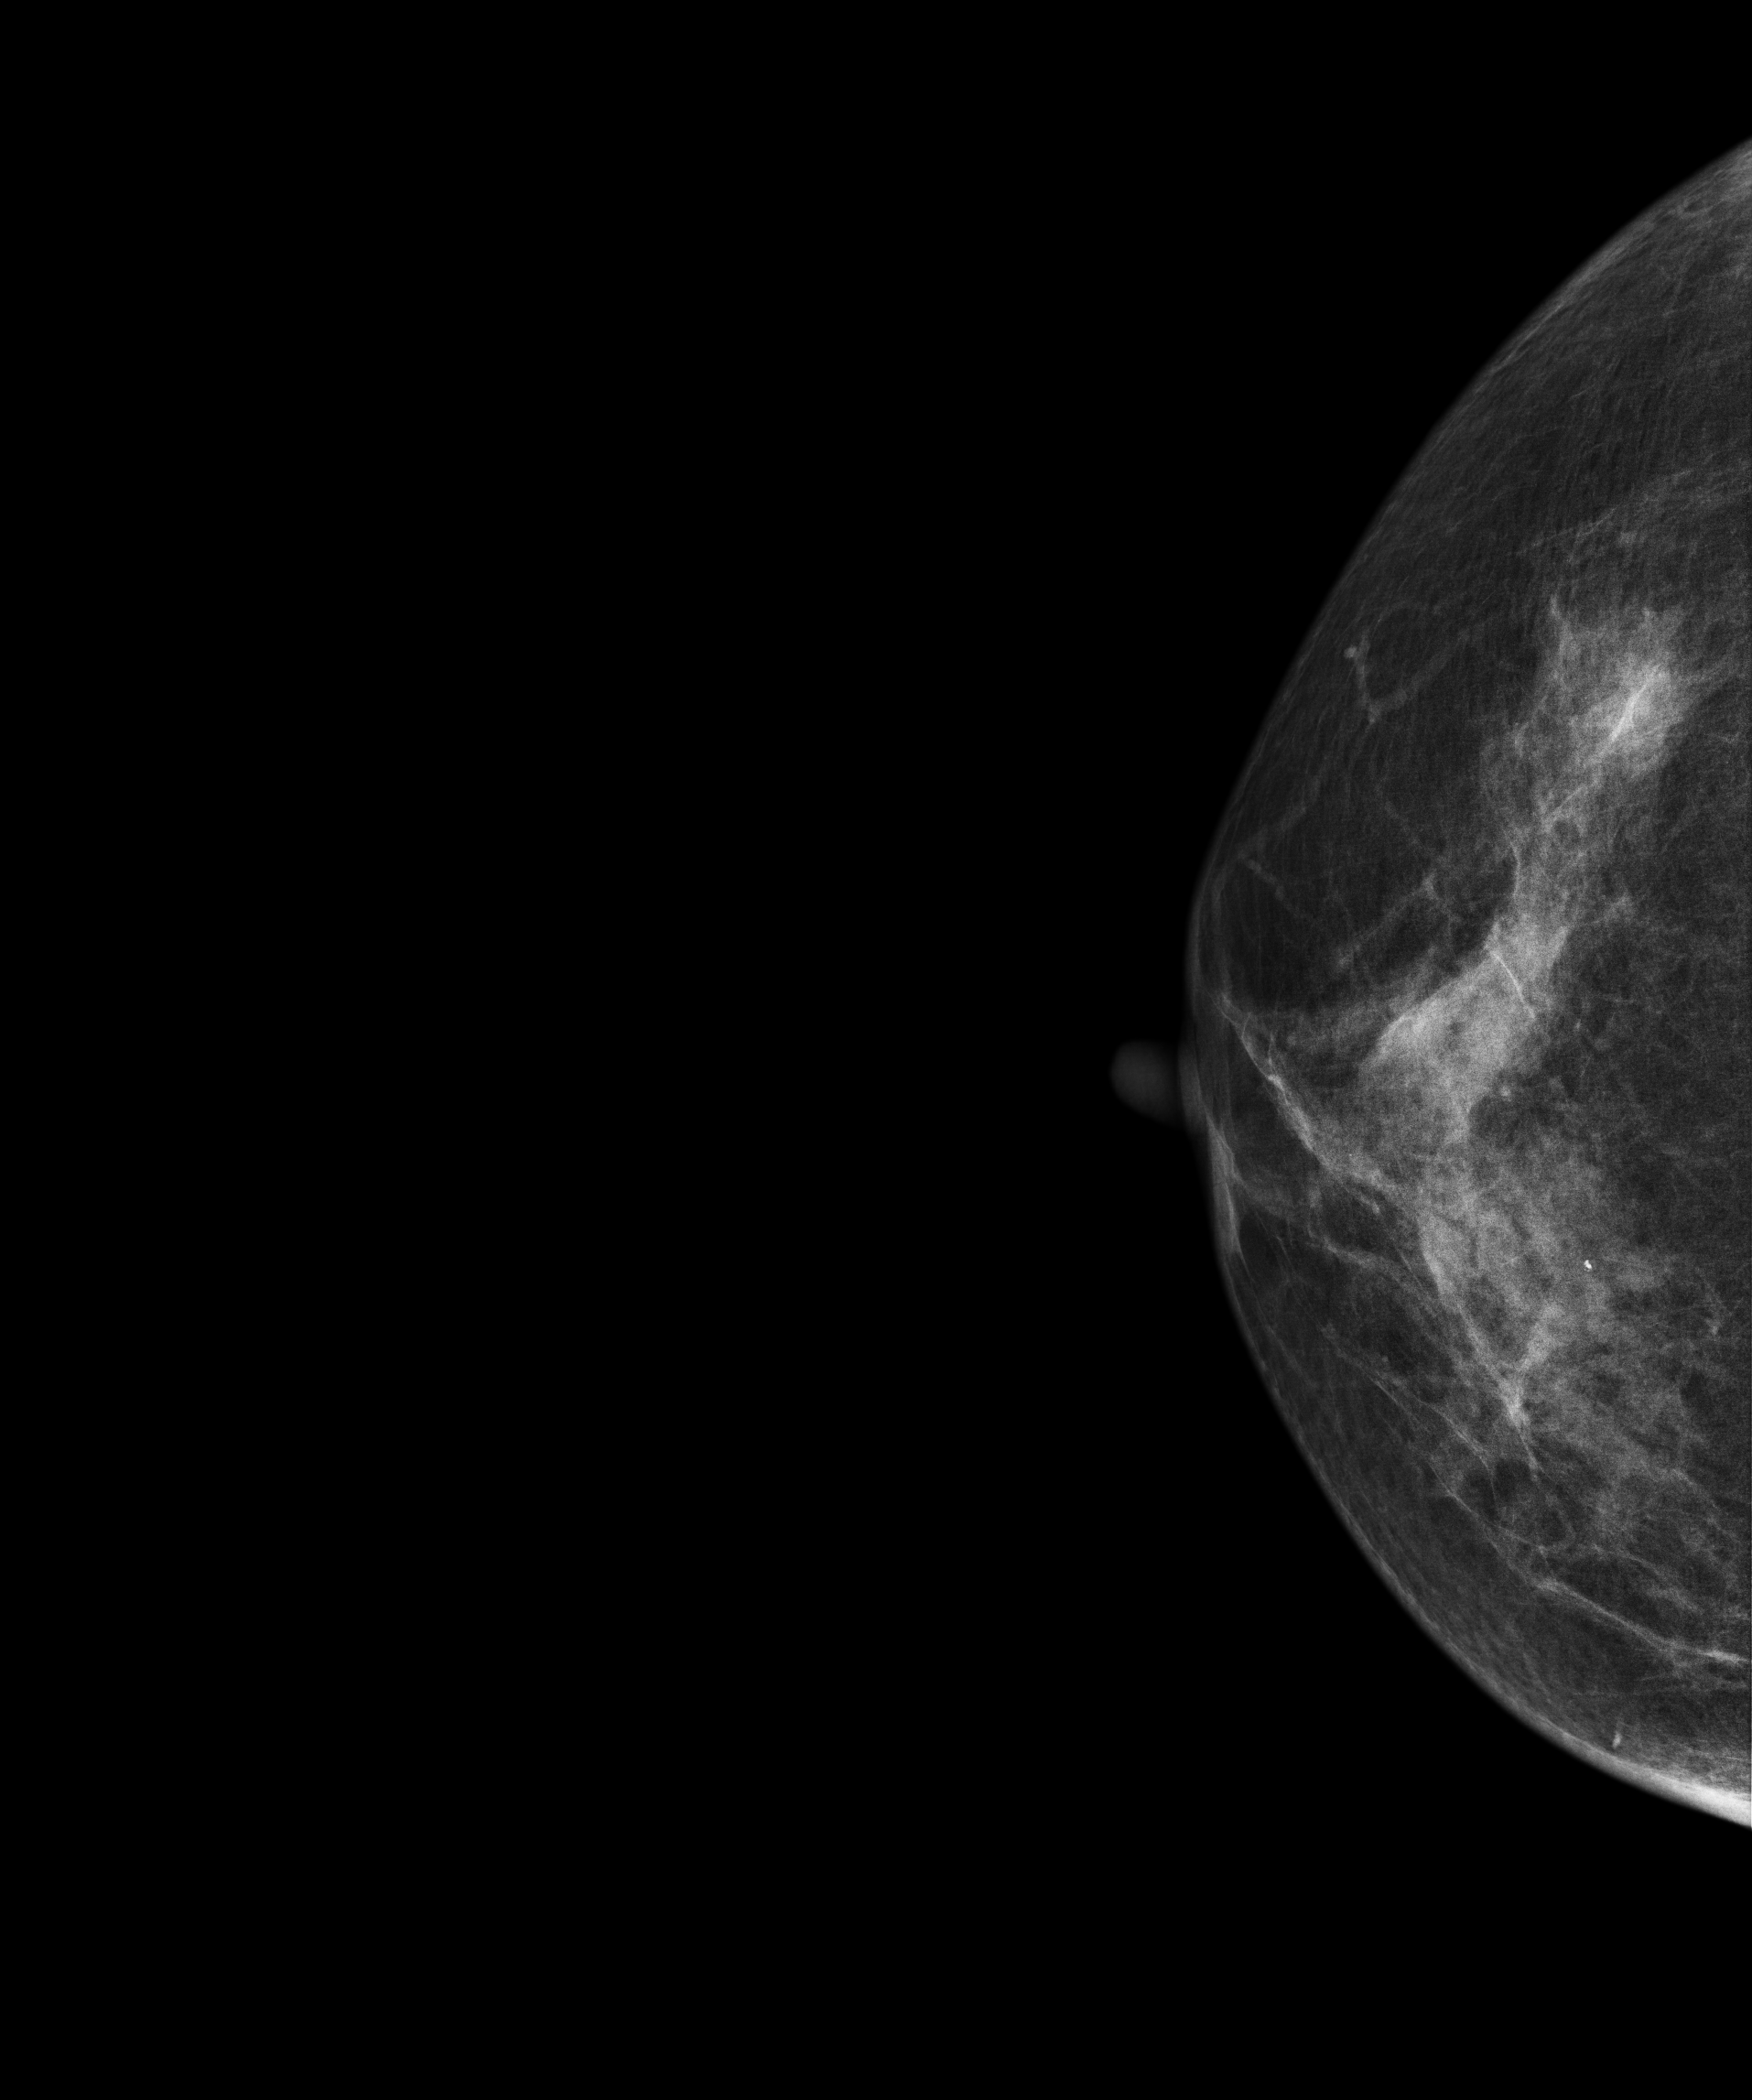
Right-breast mammogram, cranio-caudal. 55 y/o patient.
Contralateral breast — no documented abnormality on this side.